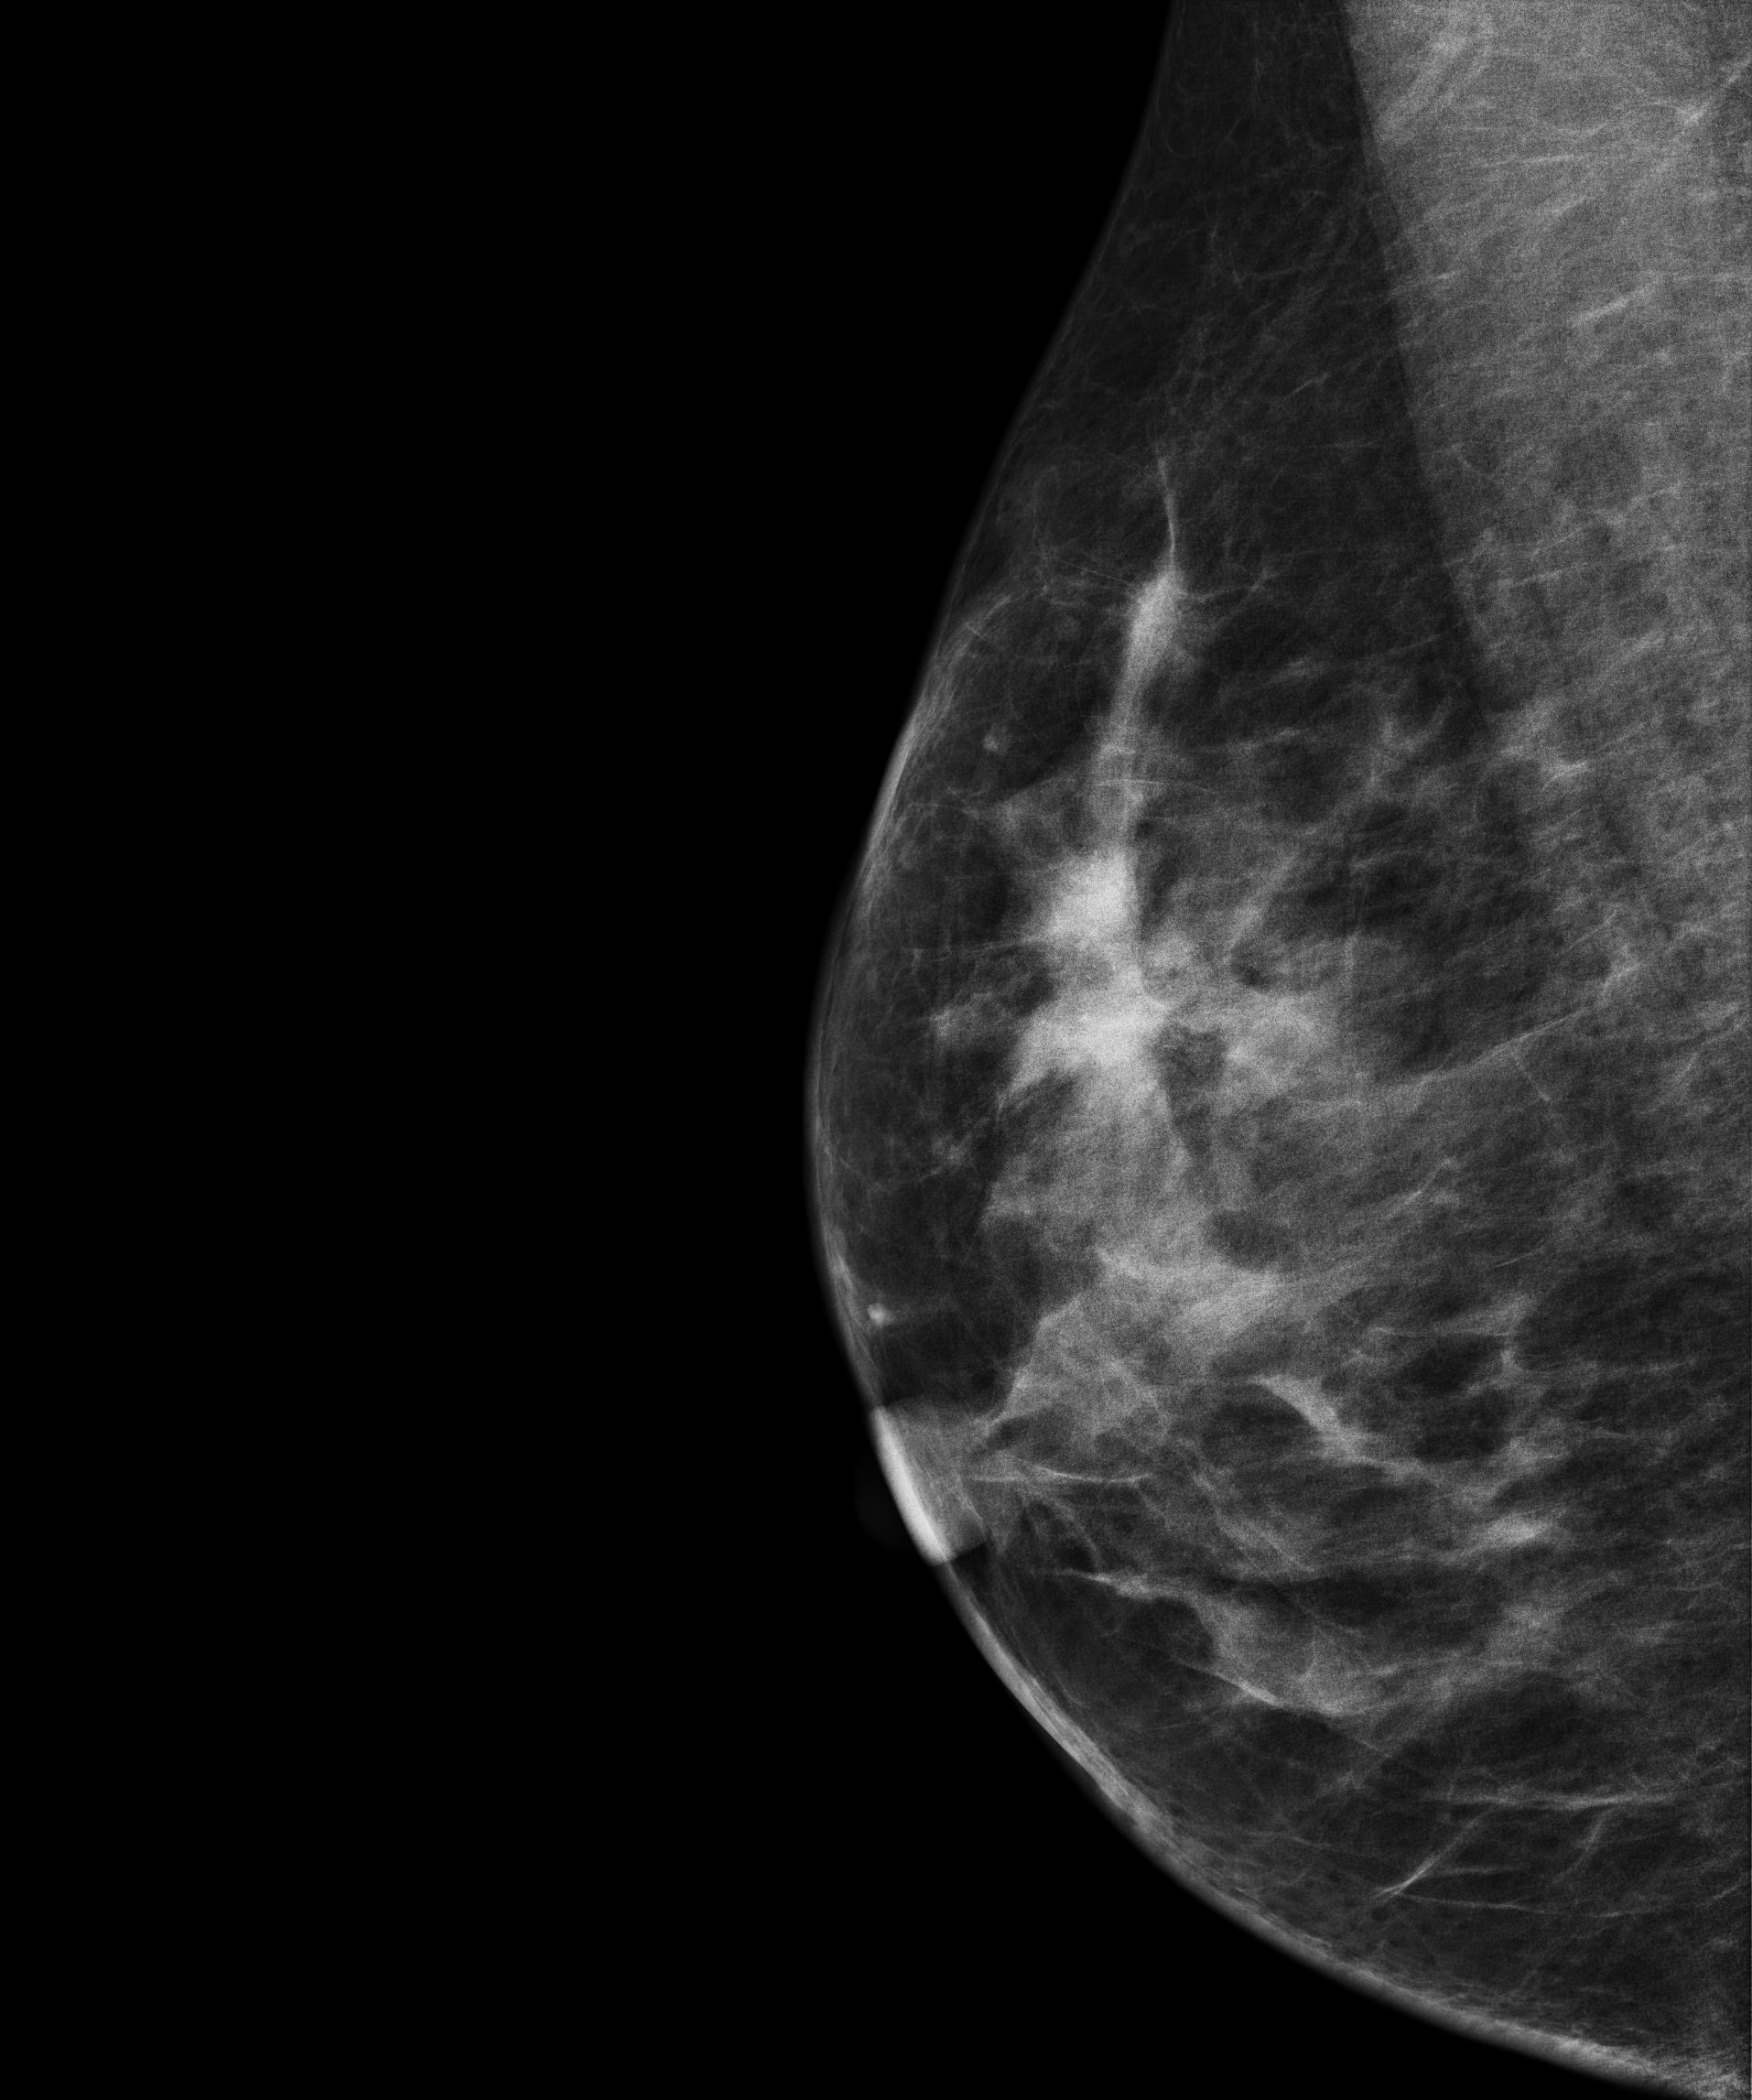
Medio-lateral oblique mammogram of the right breast. Patient age 42.
This breast has a mass and calcifications, biopsy-proven malignant. Molecular subtype: HER2-enriched.